Mammogram — left MLO. 59-year-old patient.
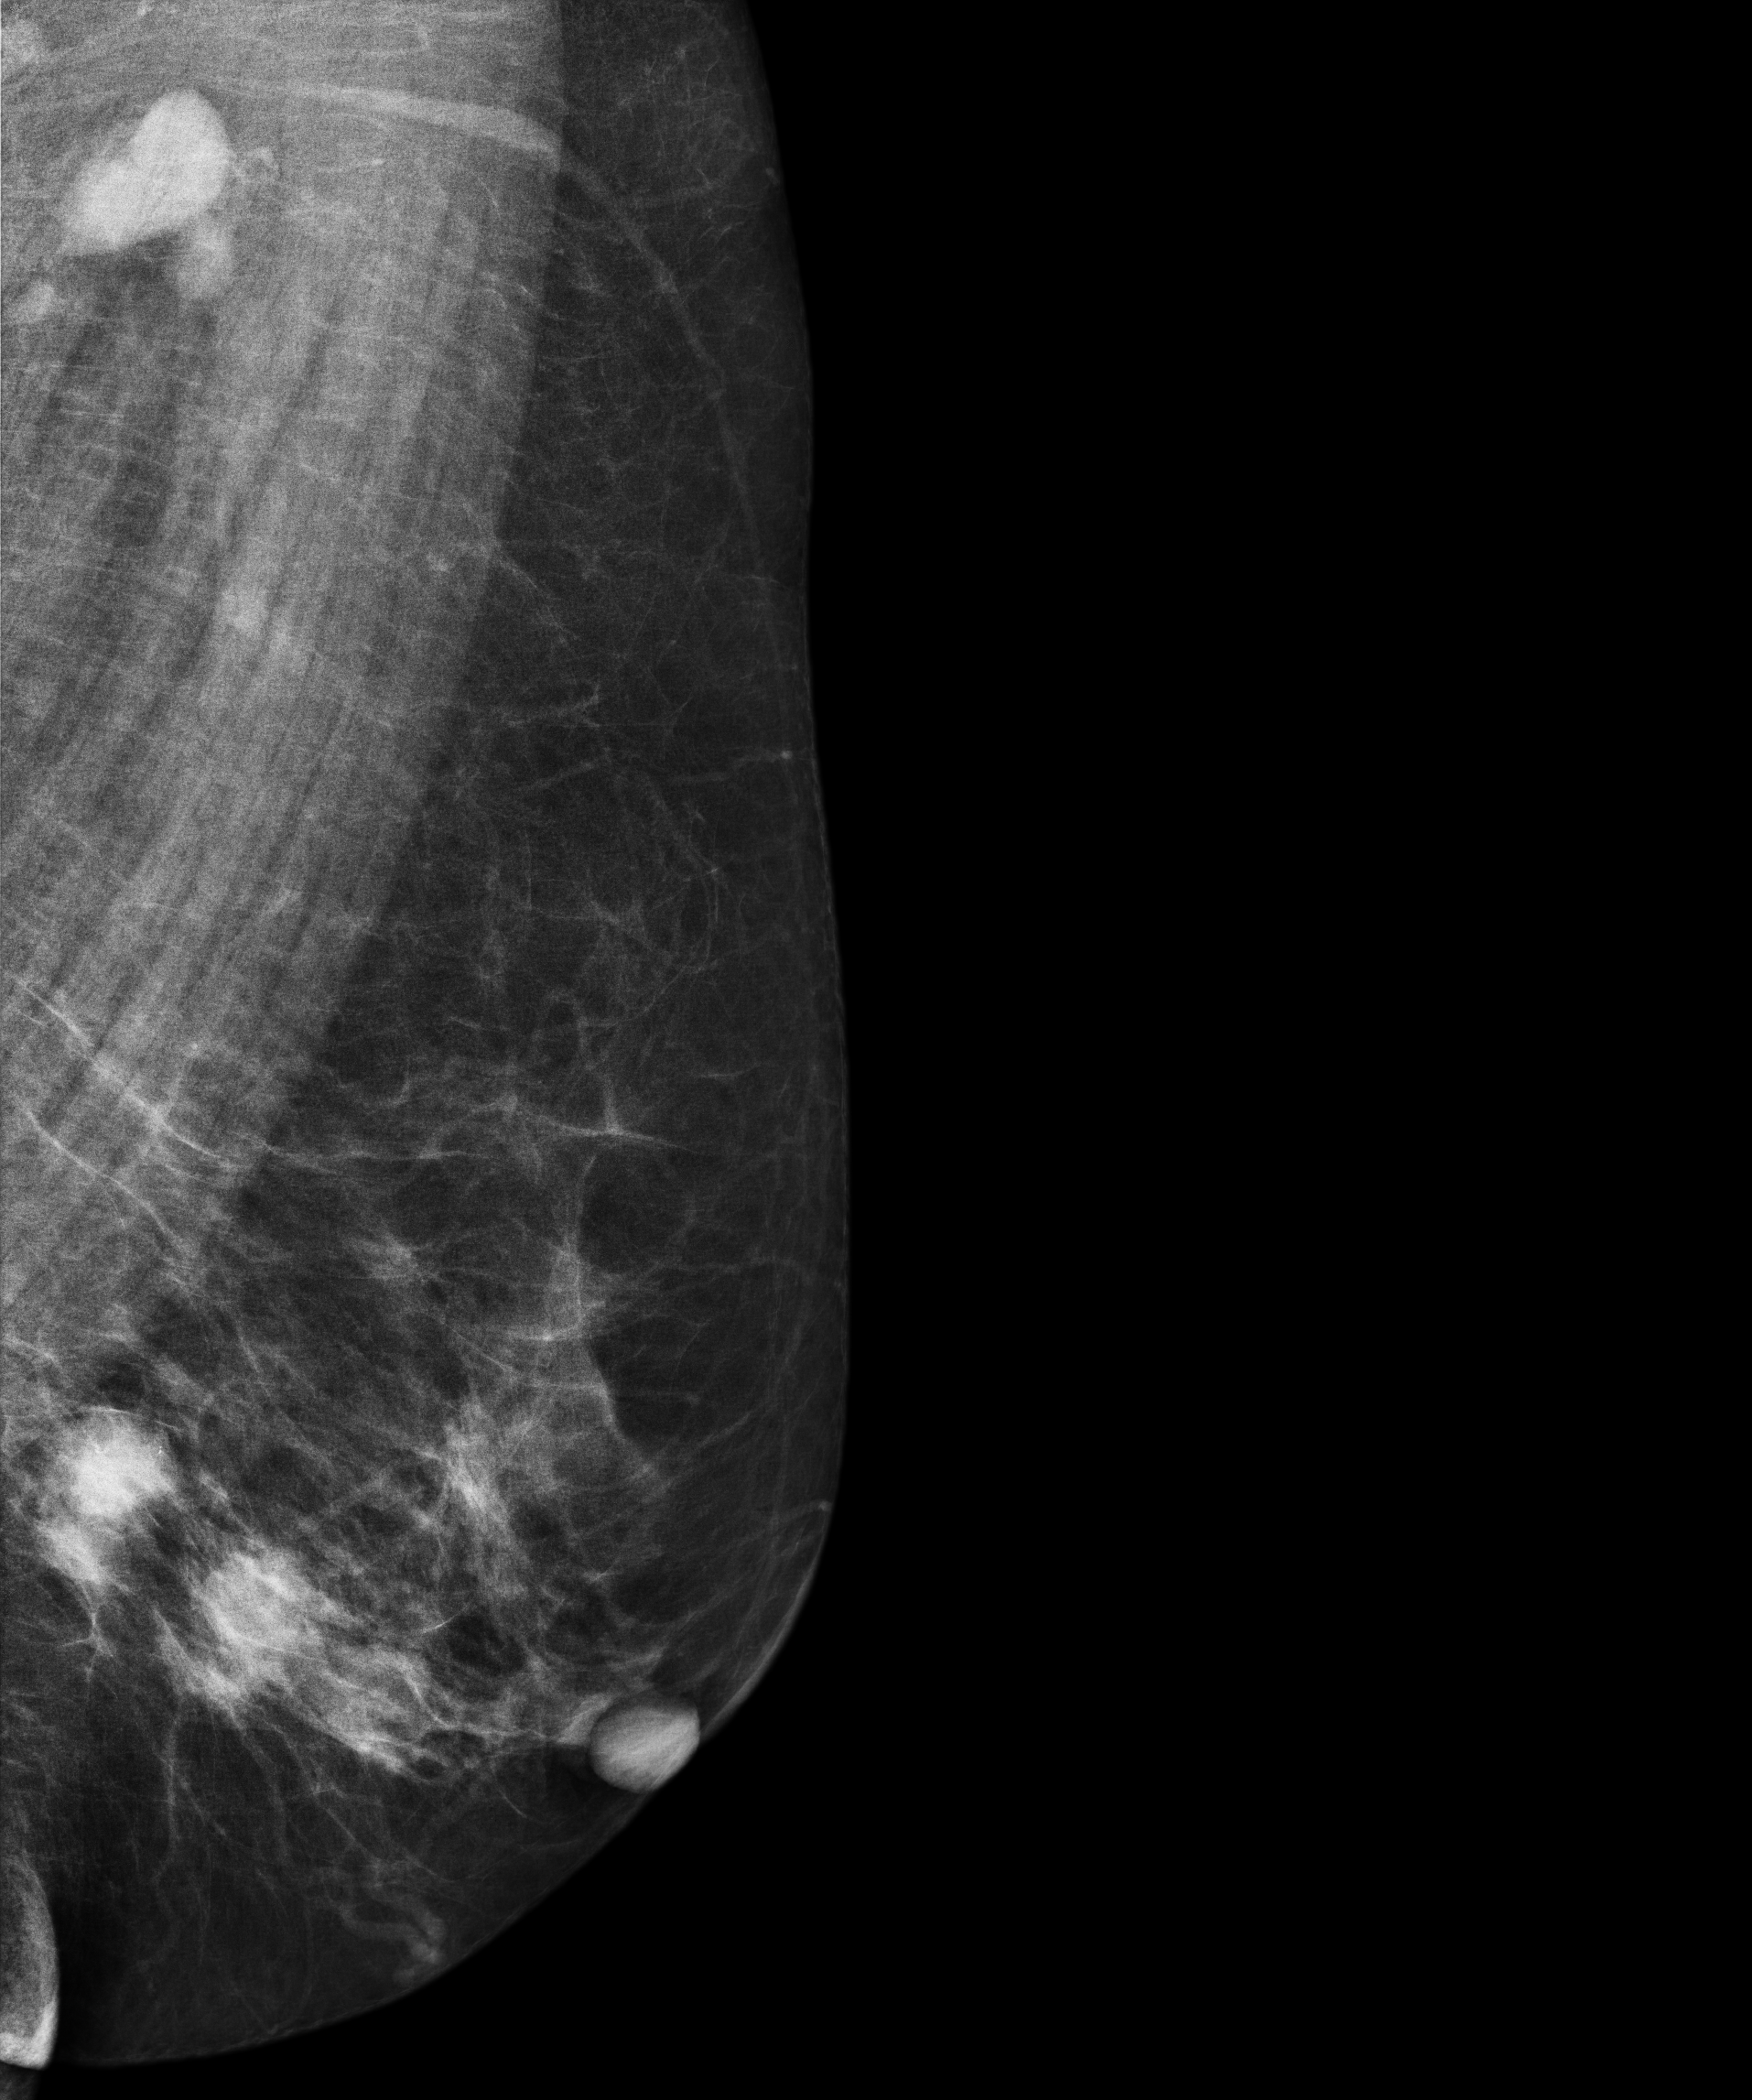
This breast has a mass, pathology-confirmed malignant. Molecular subtype: luminal A.